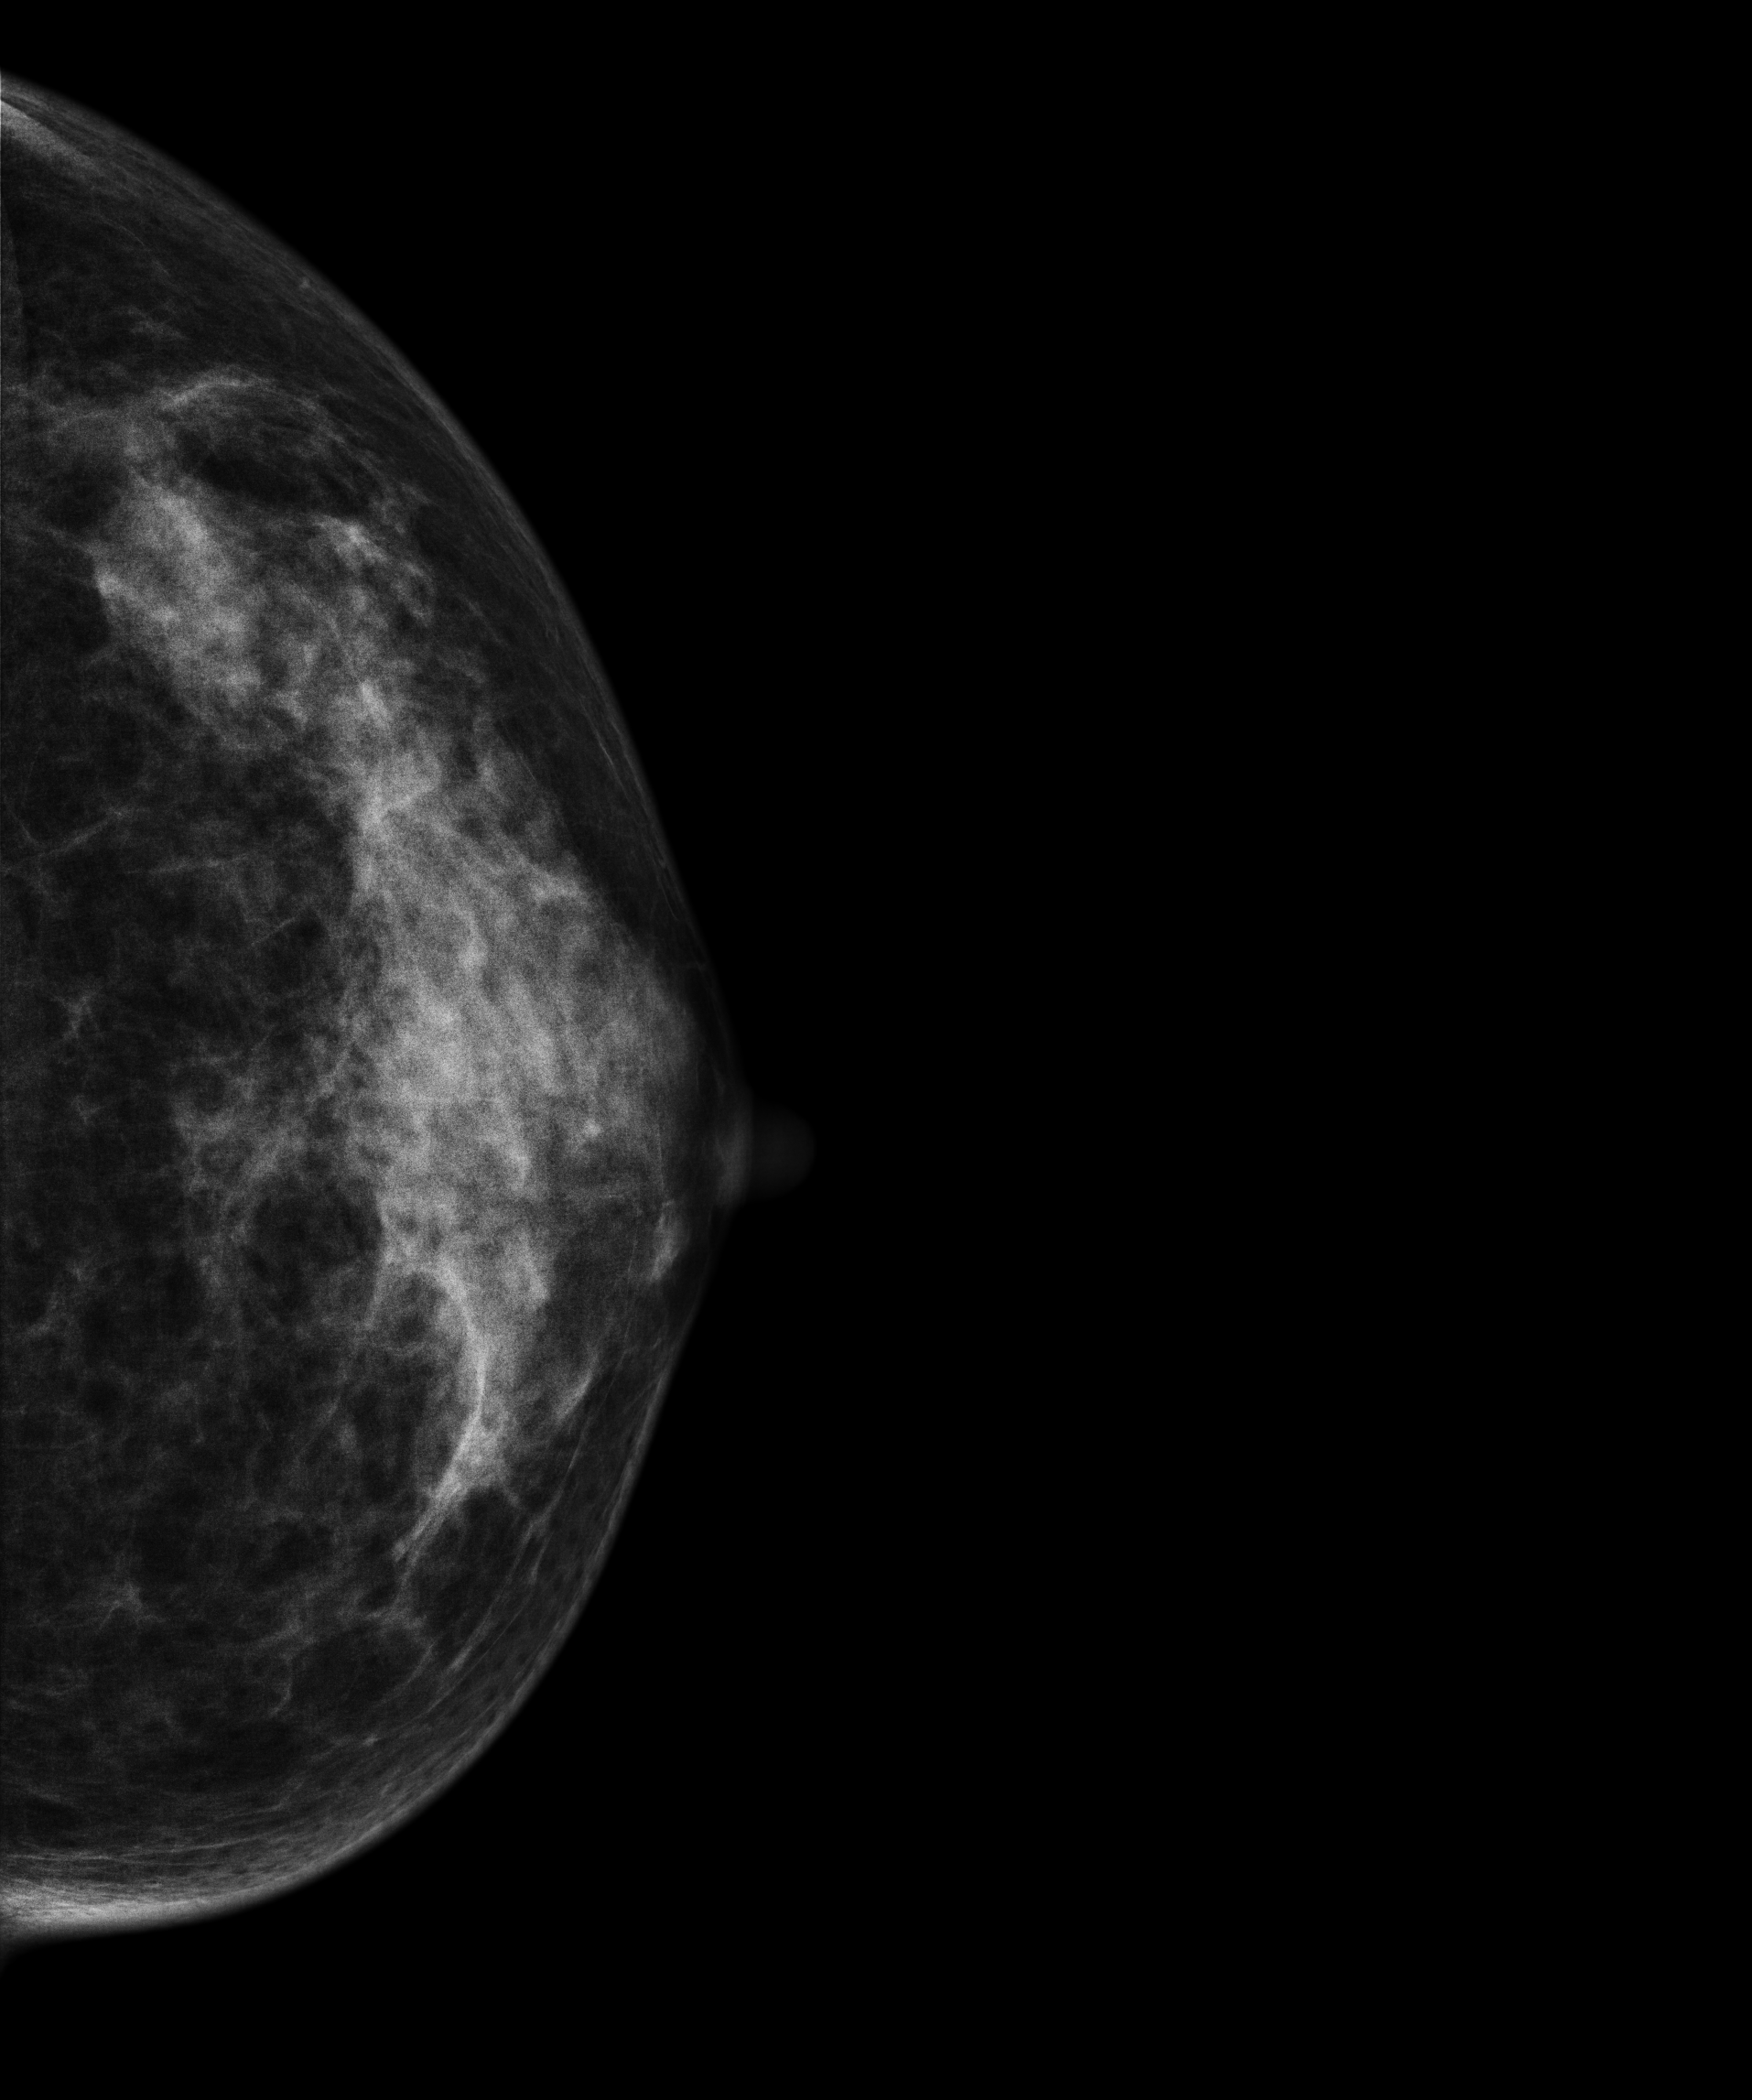
Mammogram, left breast, cranio-caudal view. 29-year-old patient.
Contralateral breast — no documented abnormality on this side.